Mammogram — right CC. Patient age 54.
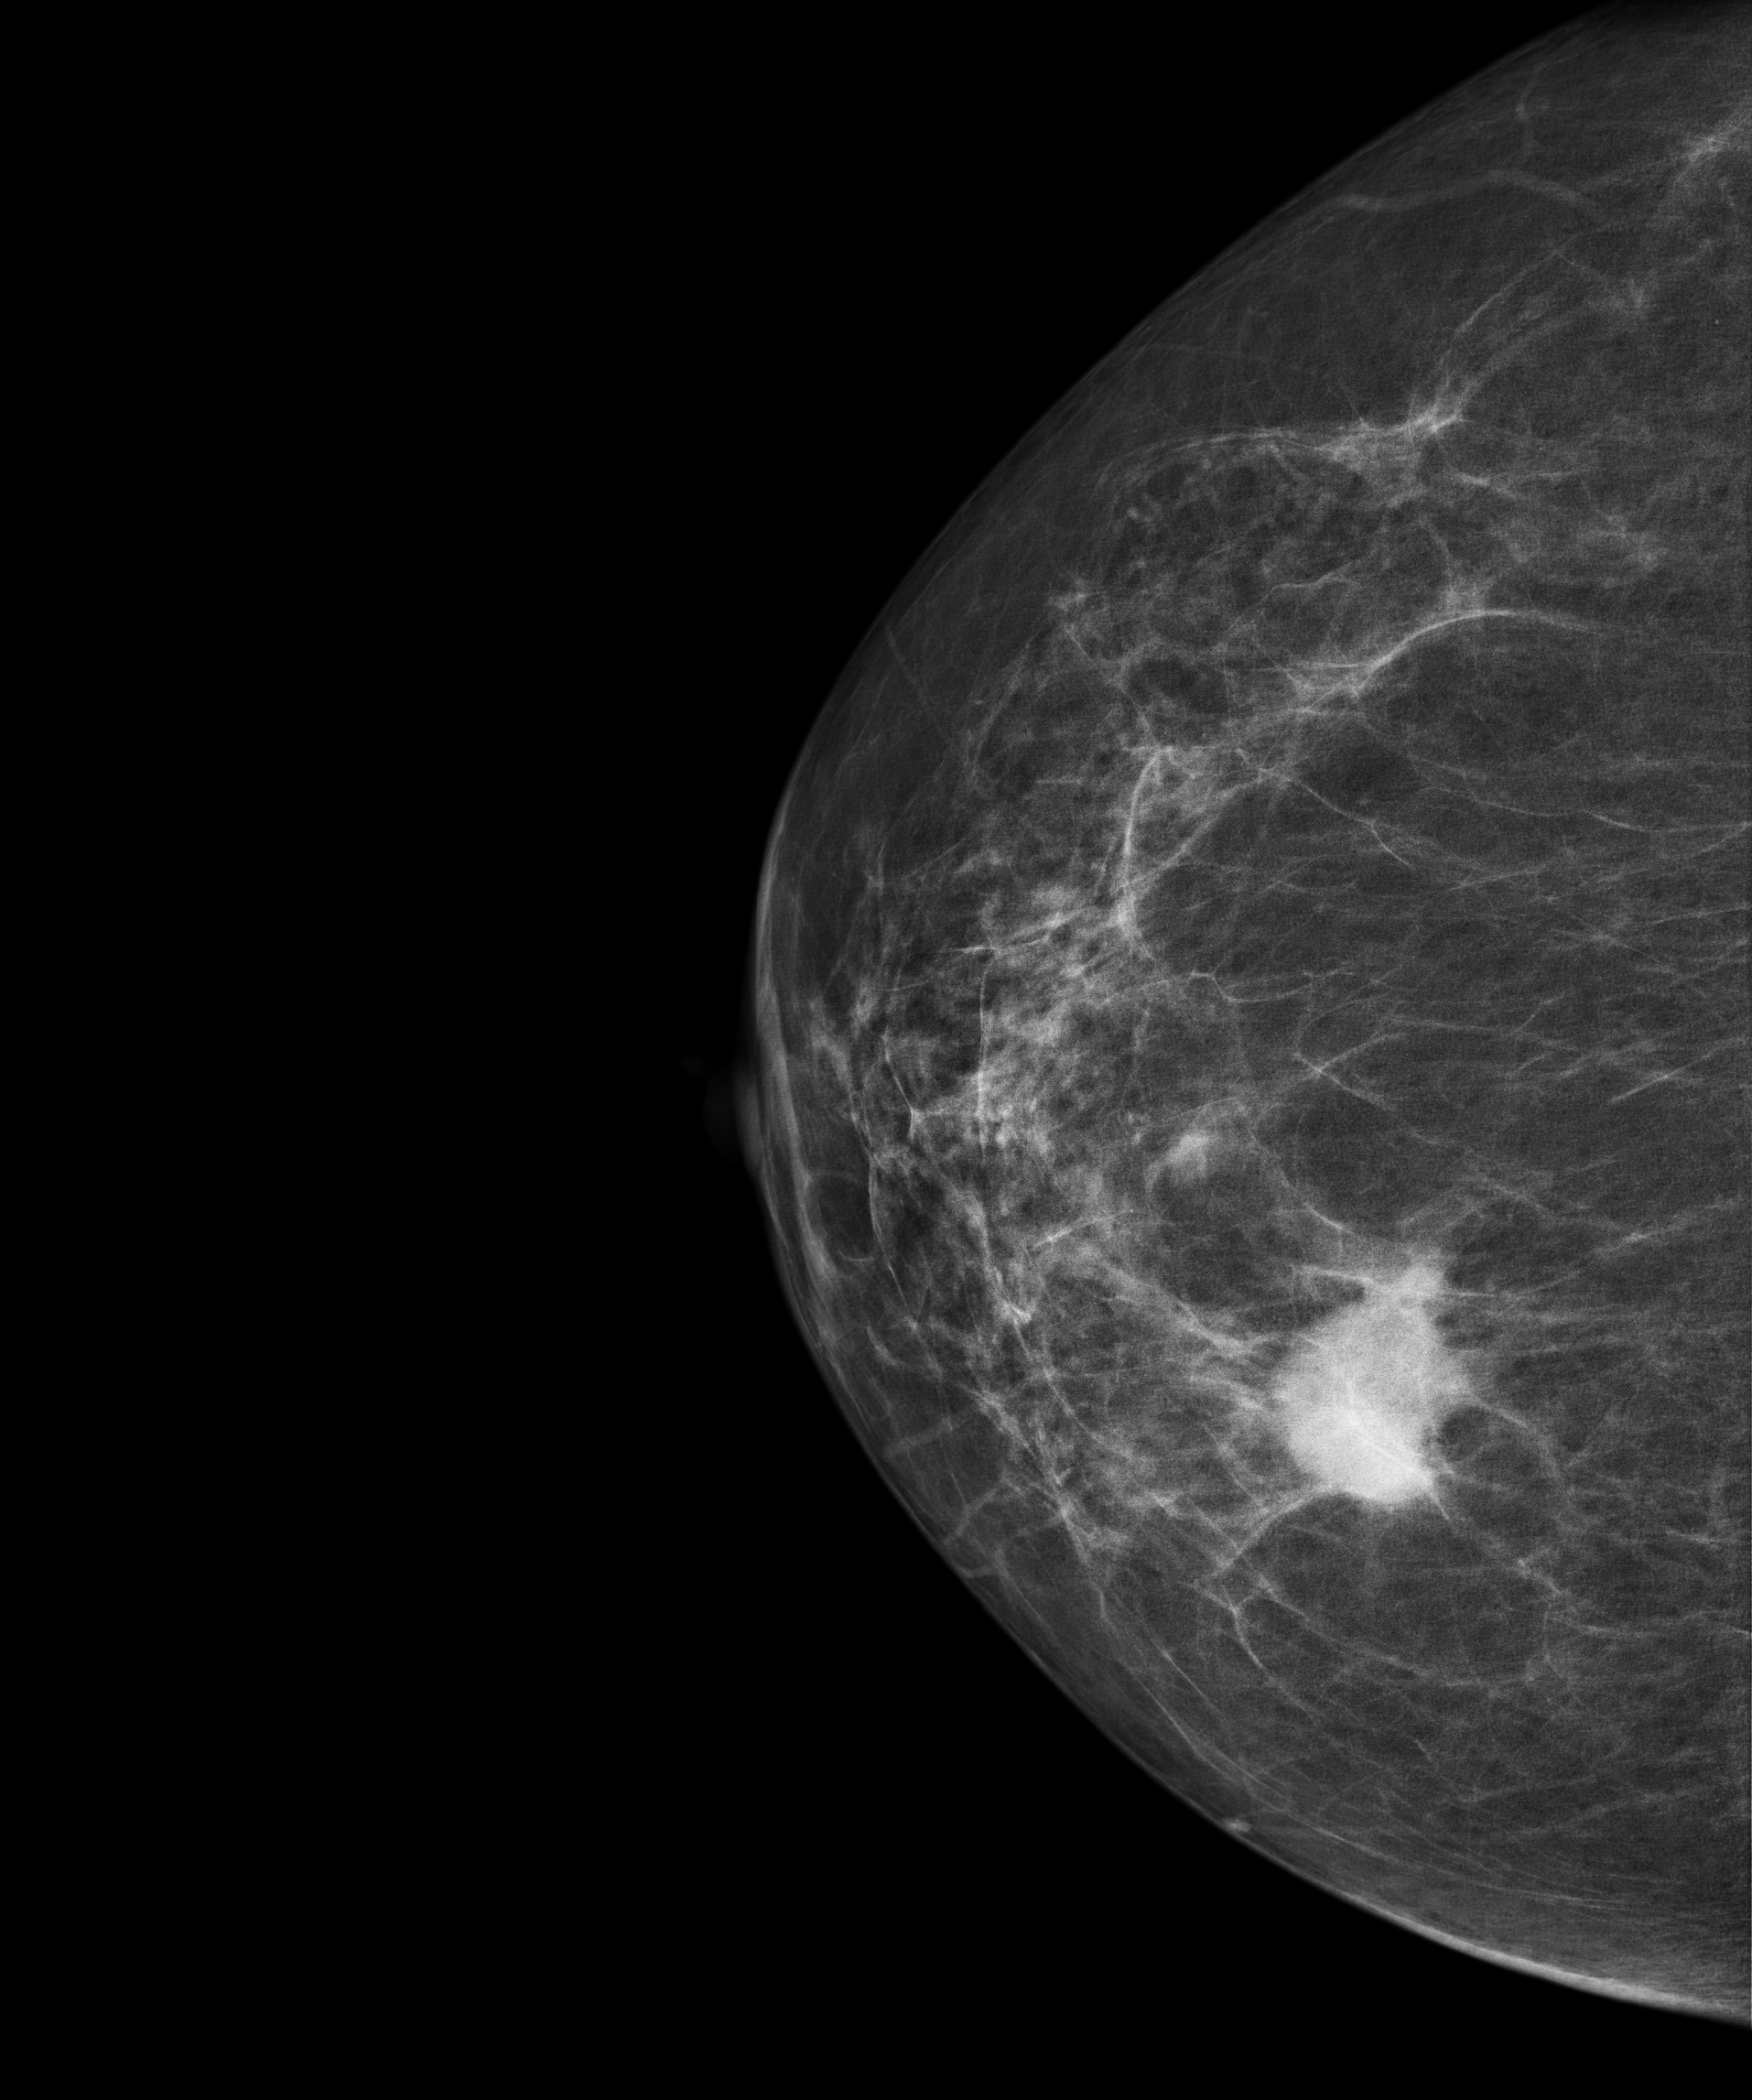
This breast has a mass, biopsy-confirmed malignant. Molecular subtype: luminal A.